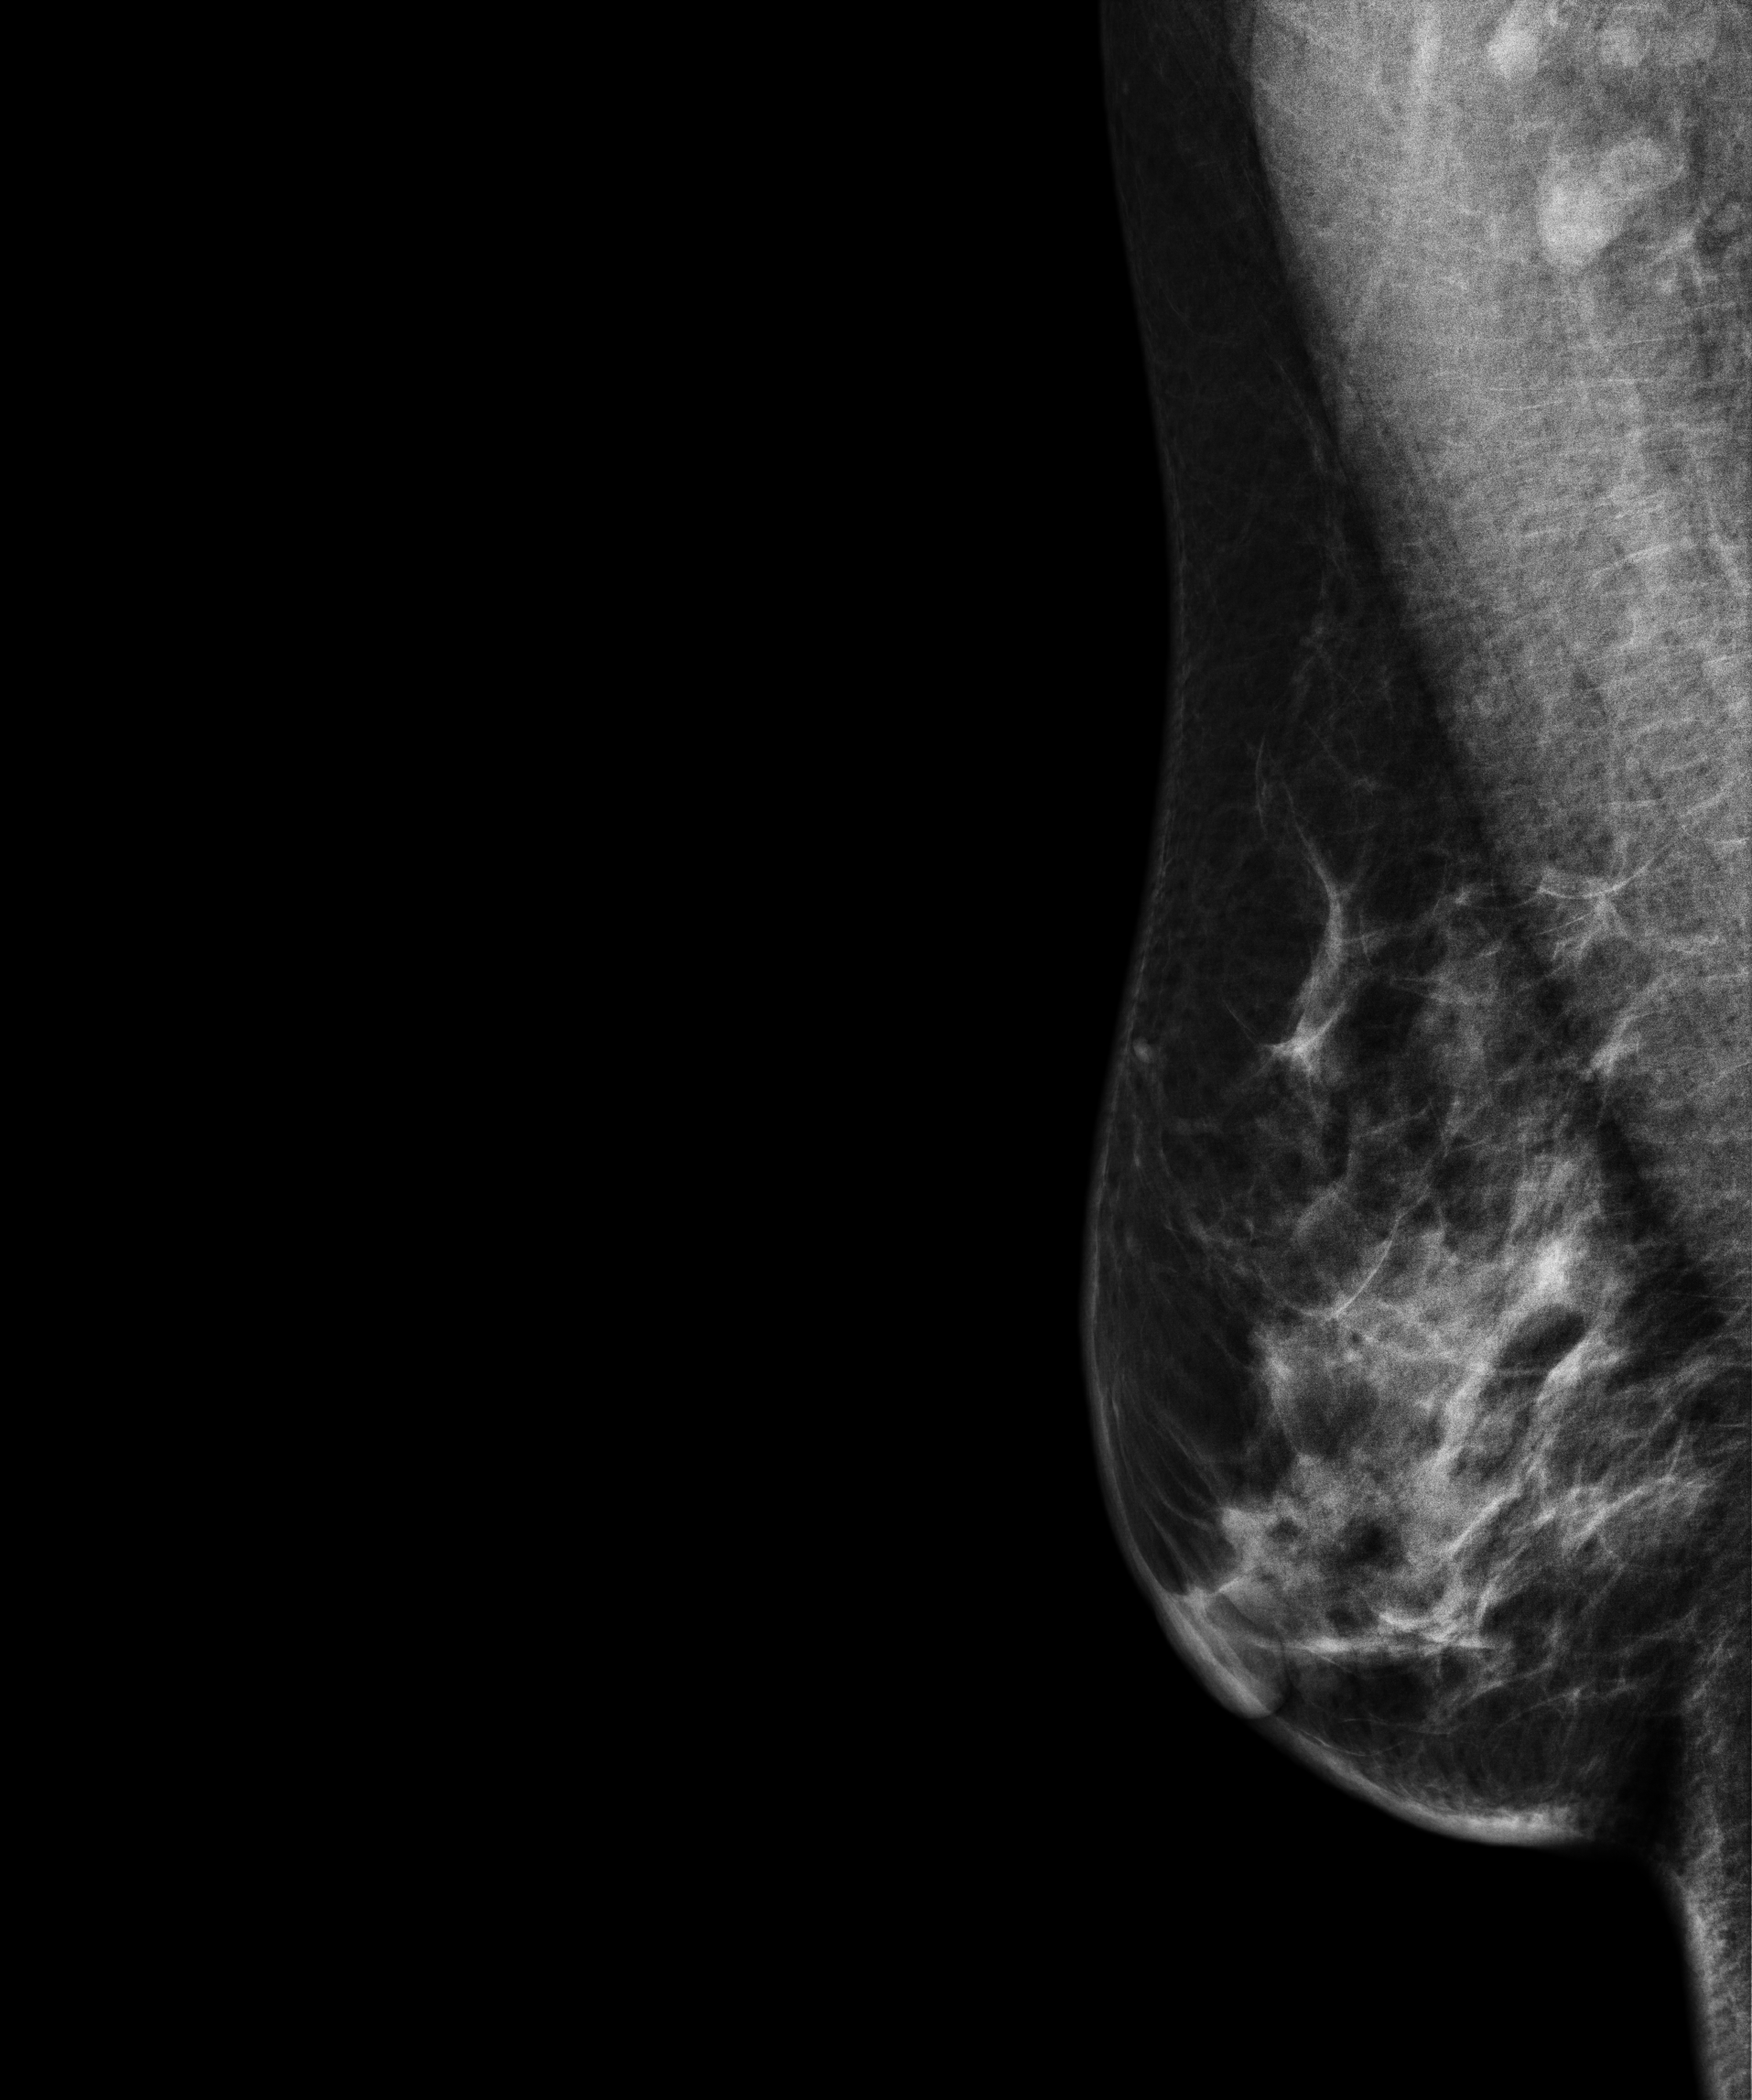
Digital mammography. Right breast, medio-lateral oblique projection. 41-year-old patient.
Contralateral breast — no documented abnormality on this side.